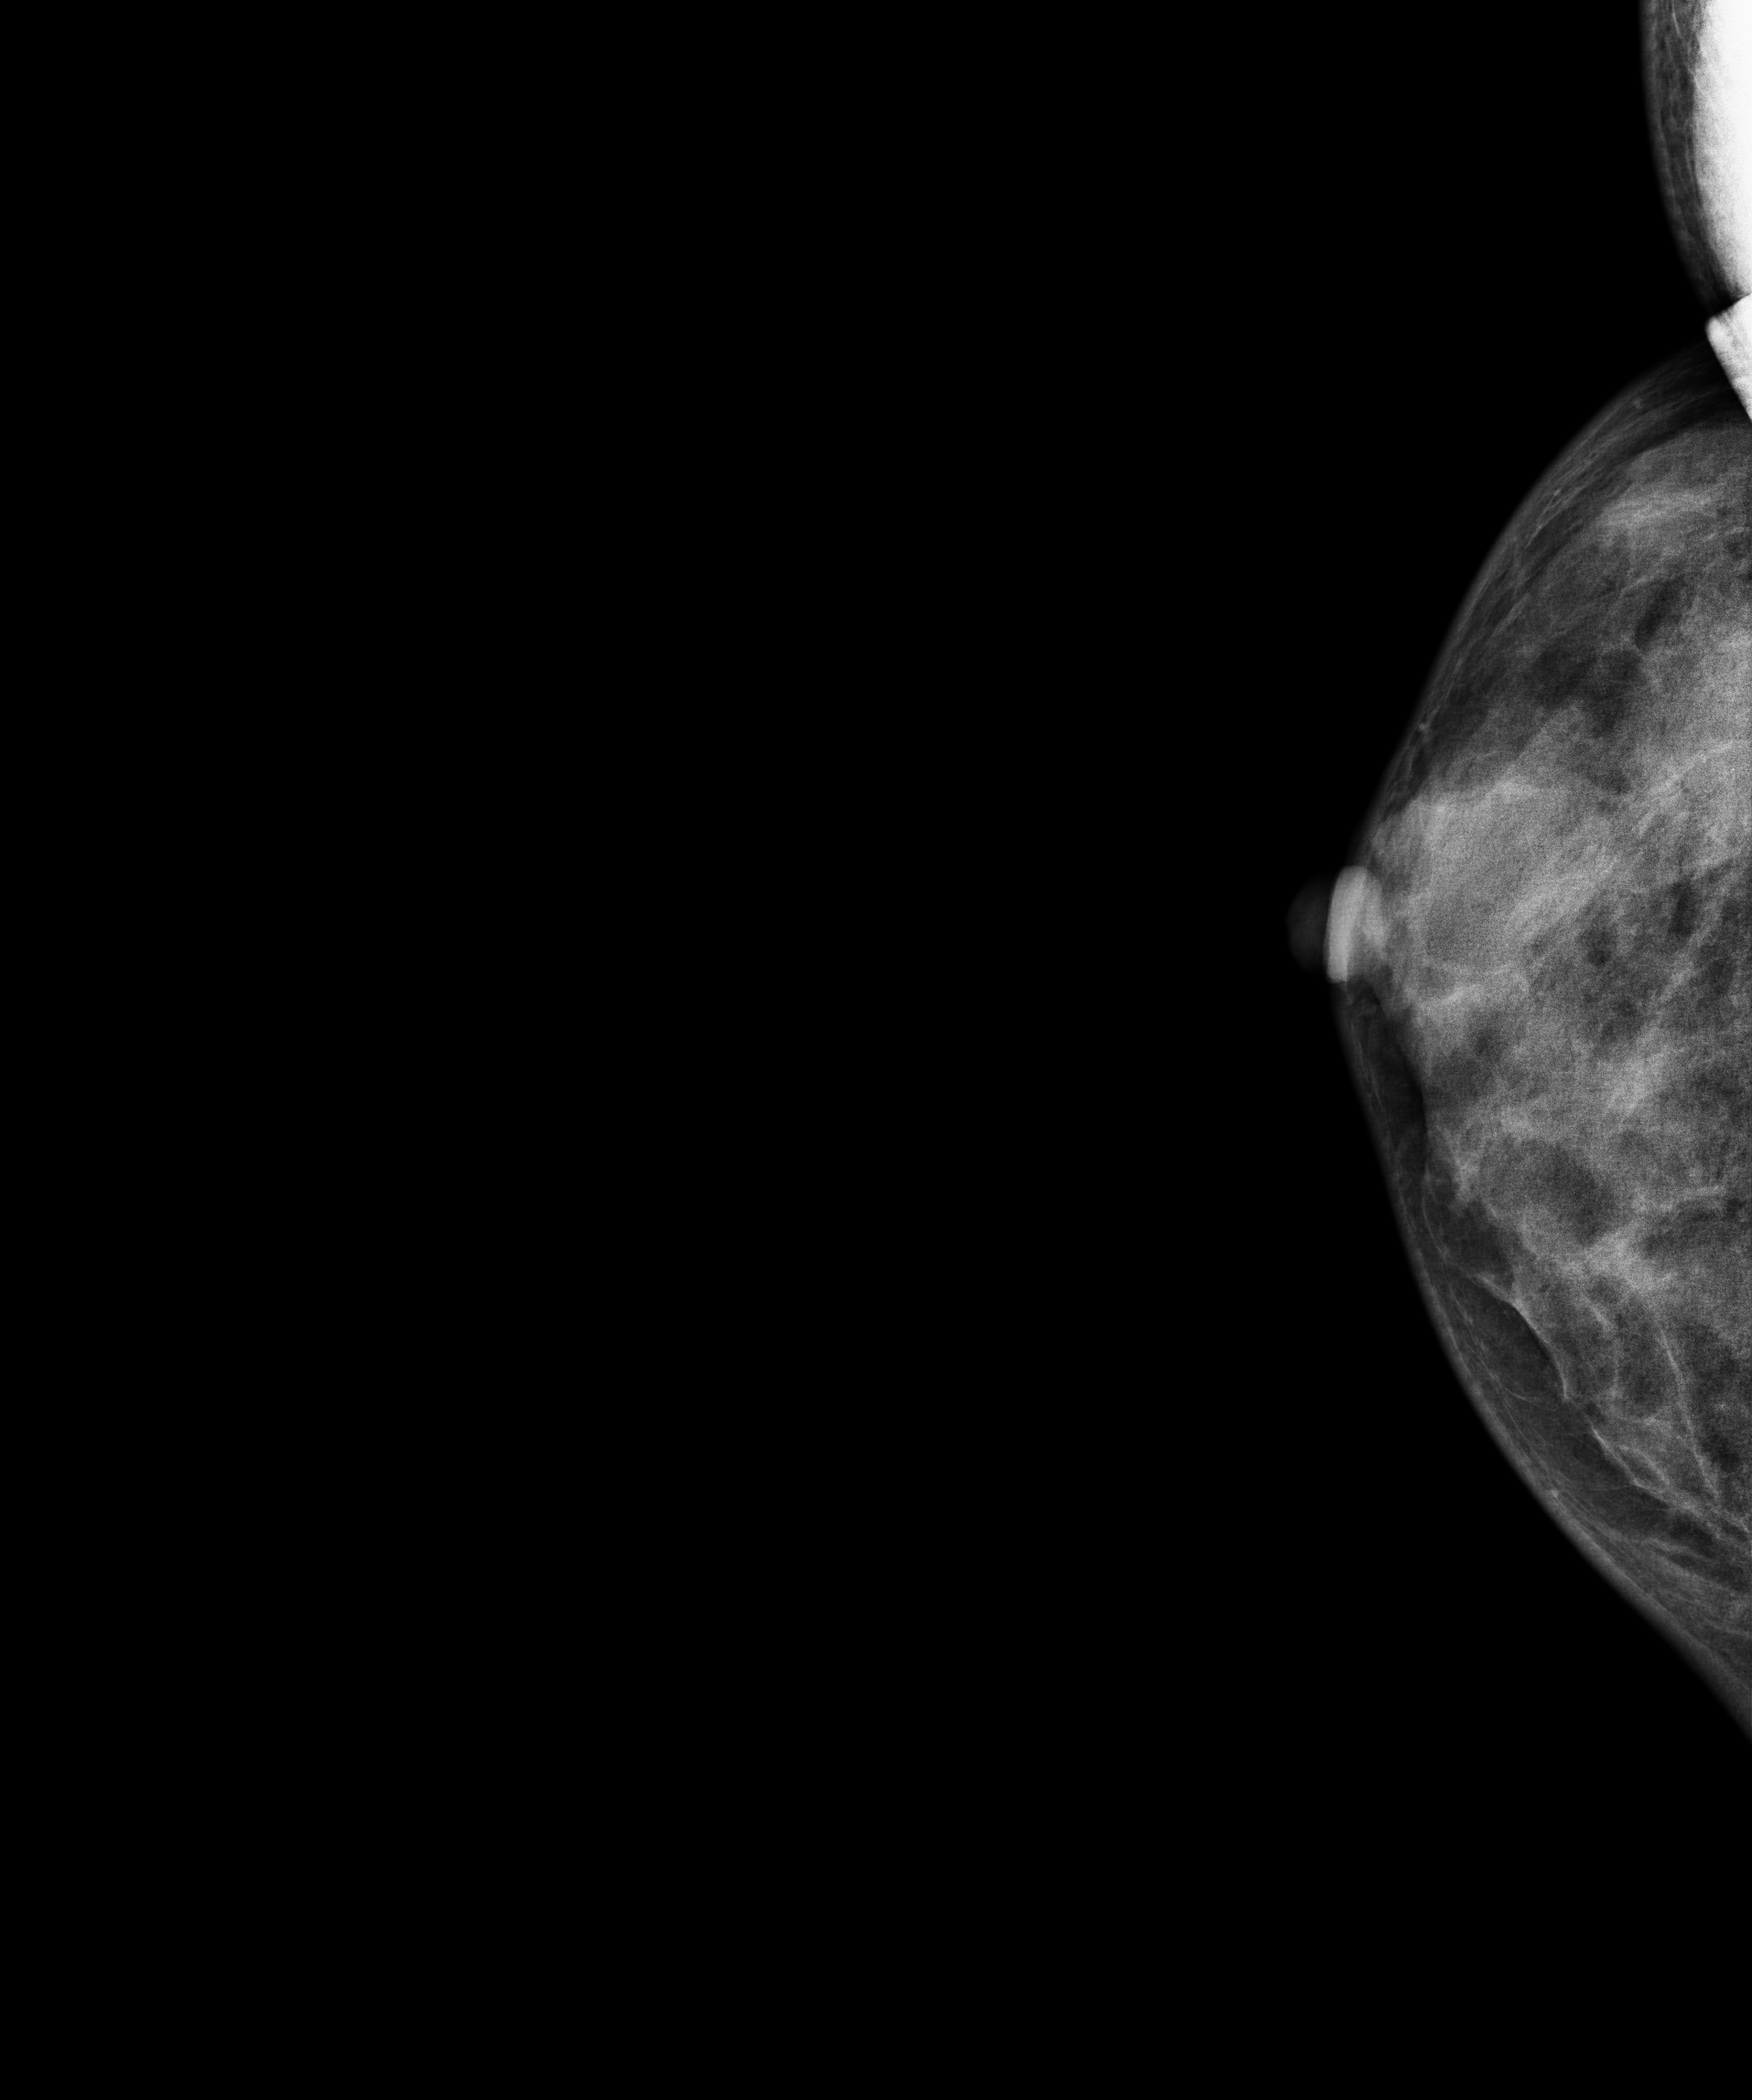
Mammogram — right CC. 42-year-old patient.
This breast has a mass and calcifications, pathology-confirmed malignant. Molecular subtype: luminal B.